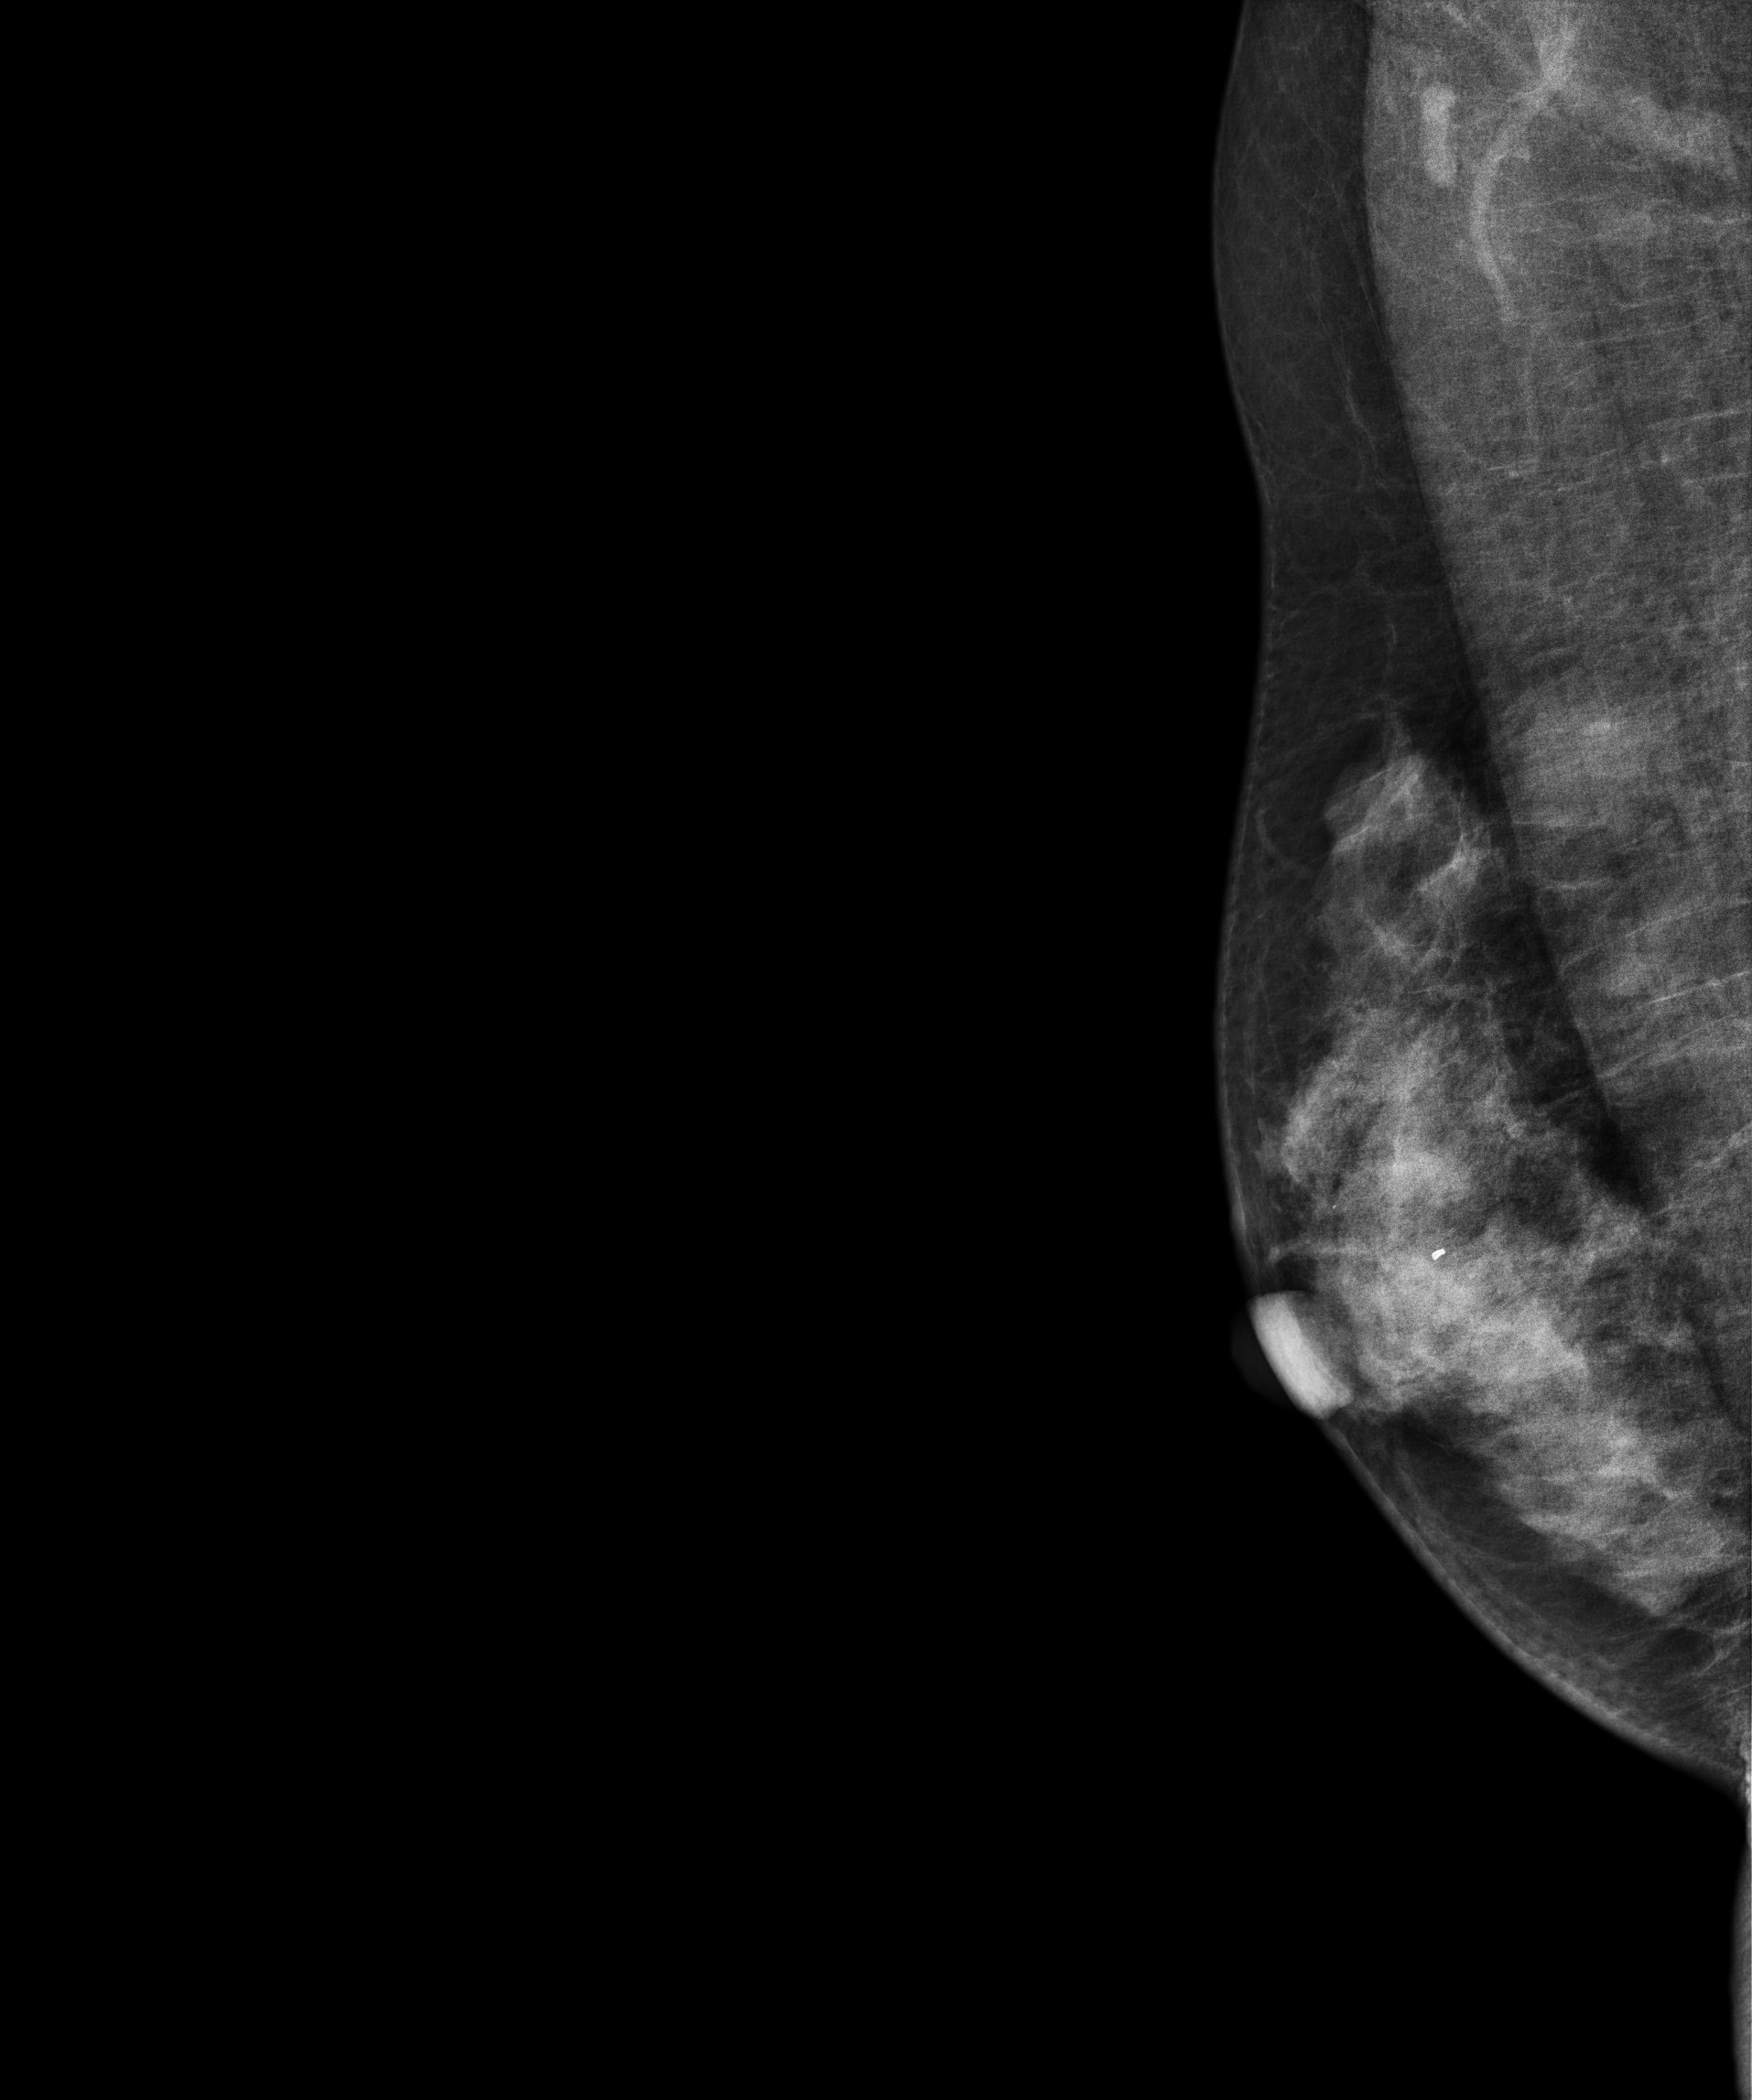
Mammogram, right breast, MLO view. 44-year-old patient.
This breast has calcifications, biopsy-proven benign.